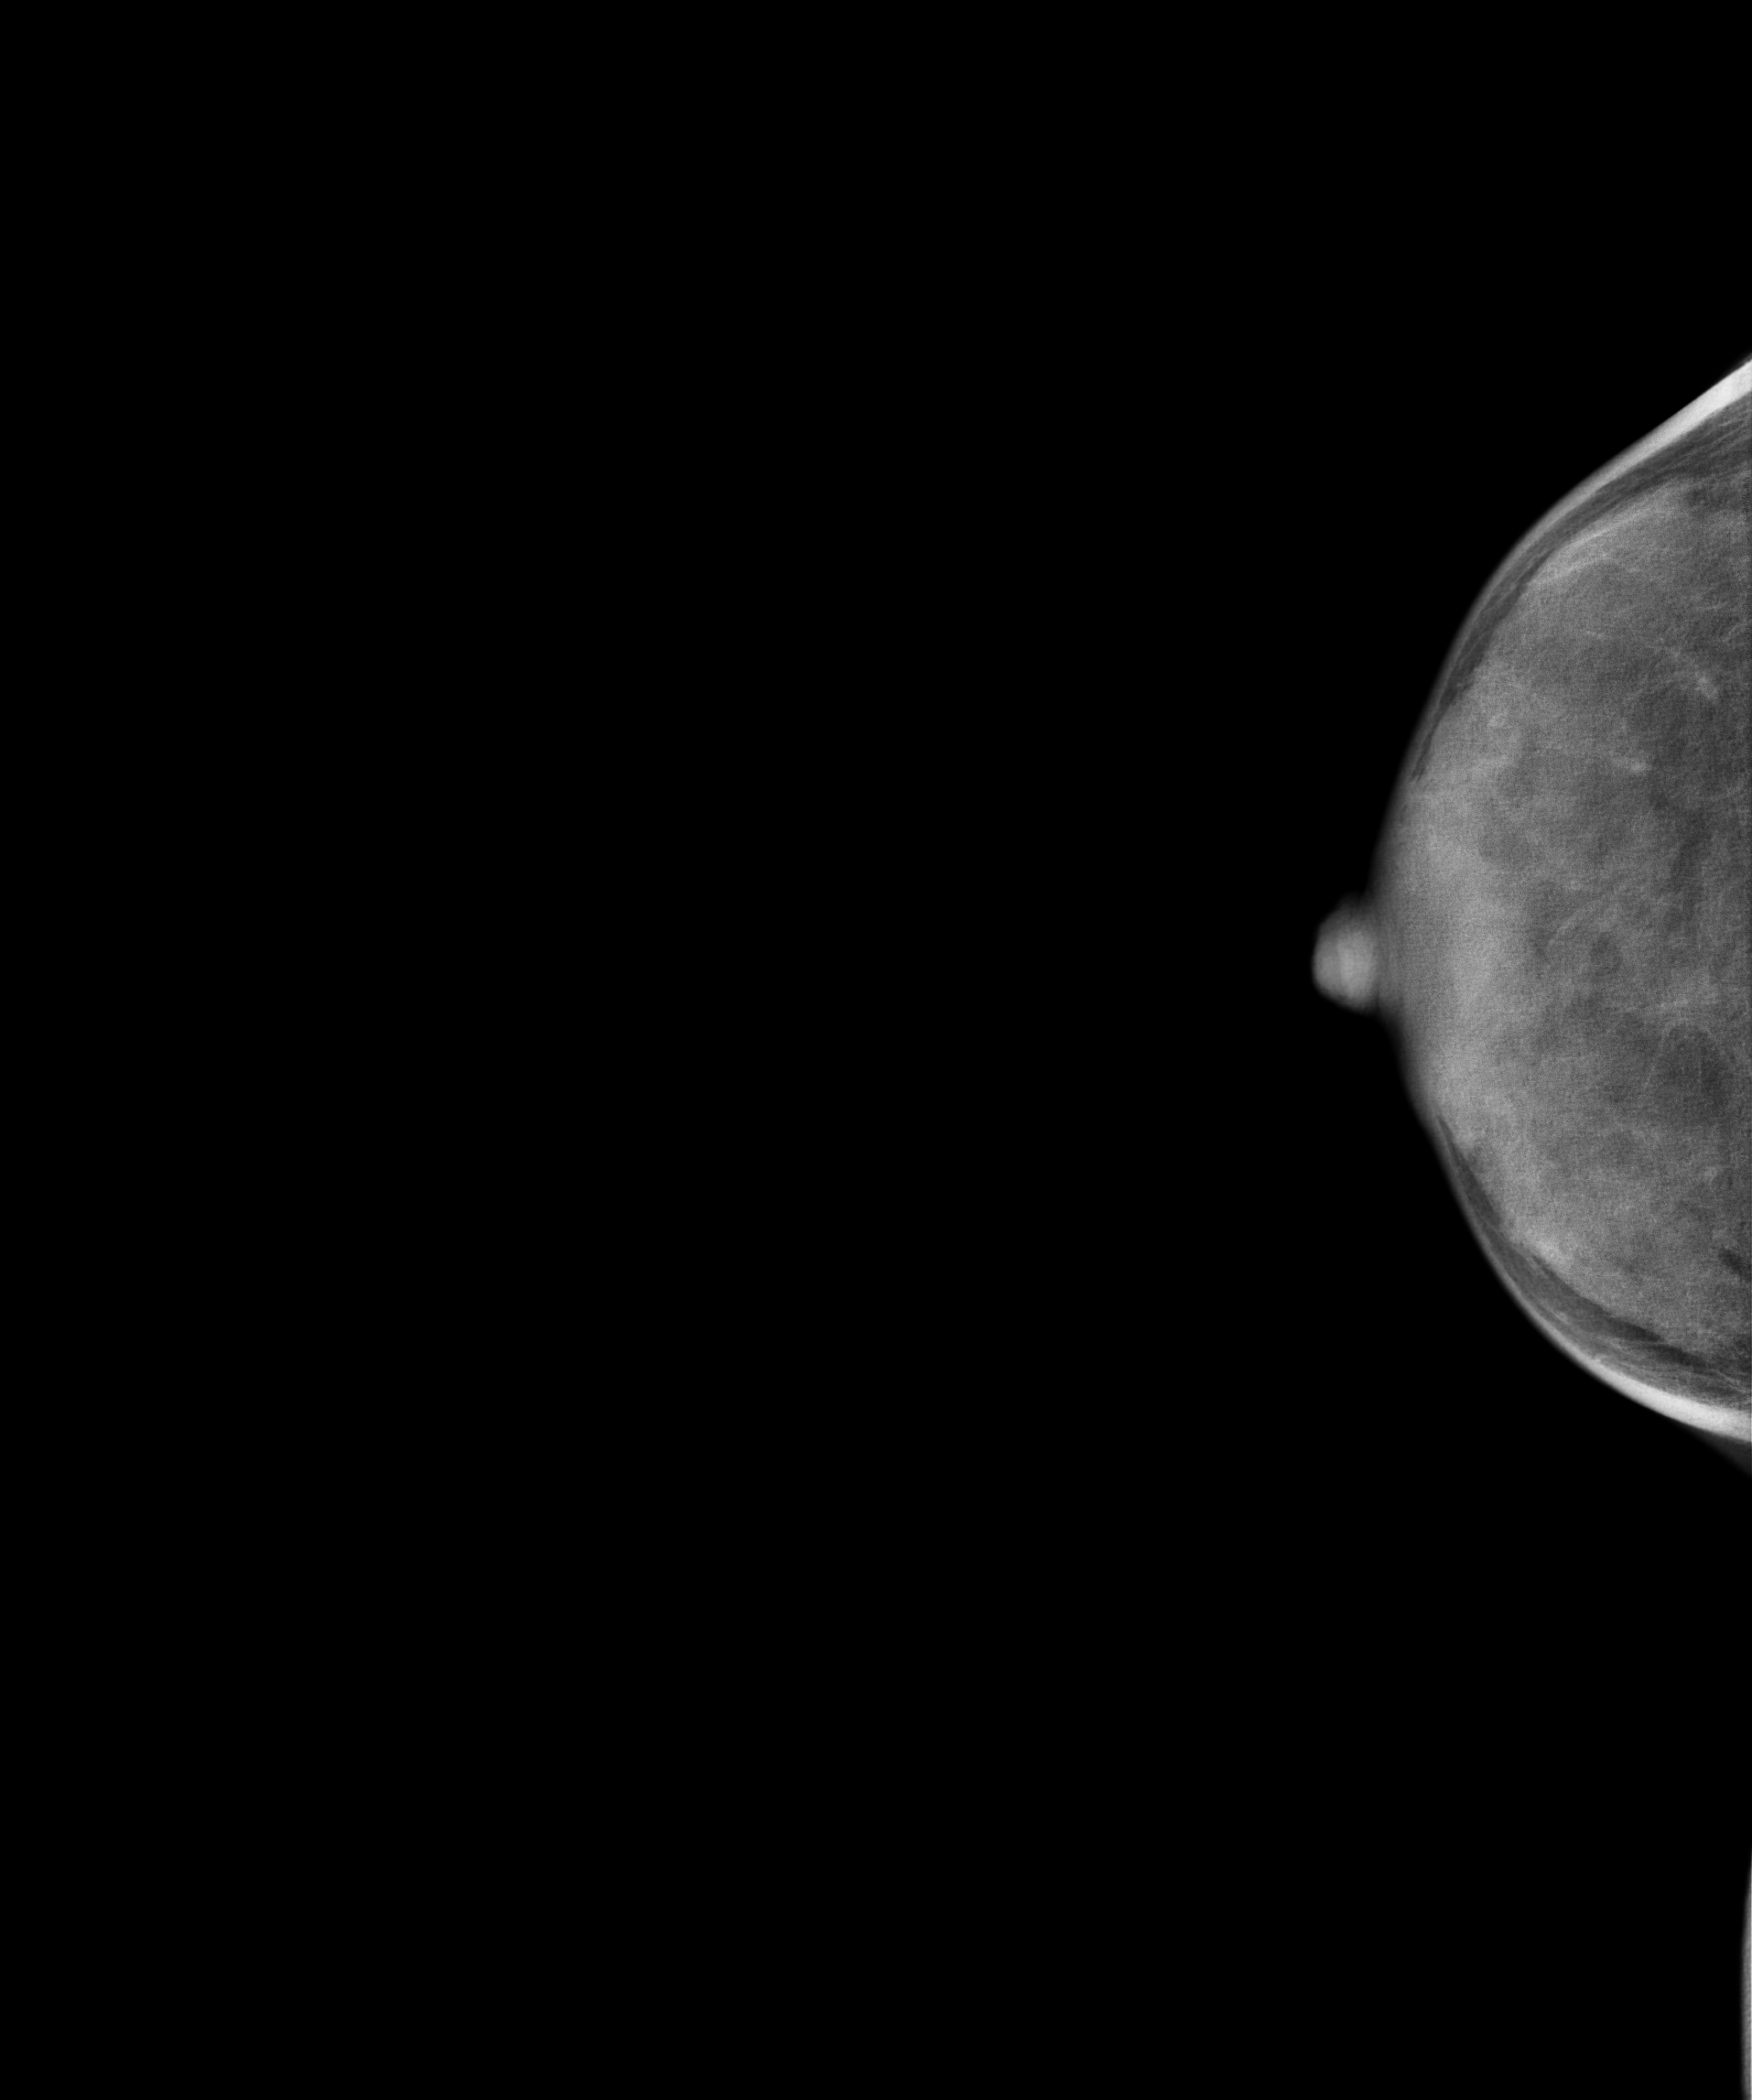
Right-breast mammogram, cranio-caudal. 31-year-old patient.
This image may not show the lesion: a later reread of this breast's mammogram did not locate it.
This breast has a mass, histologically confirmed benign.